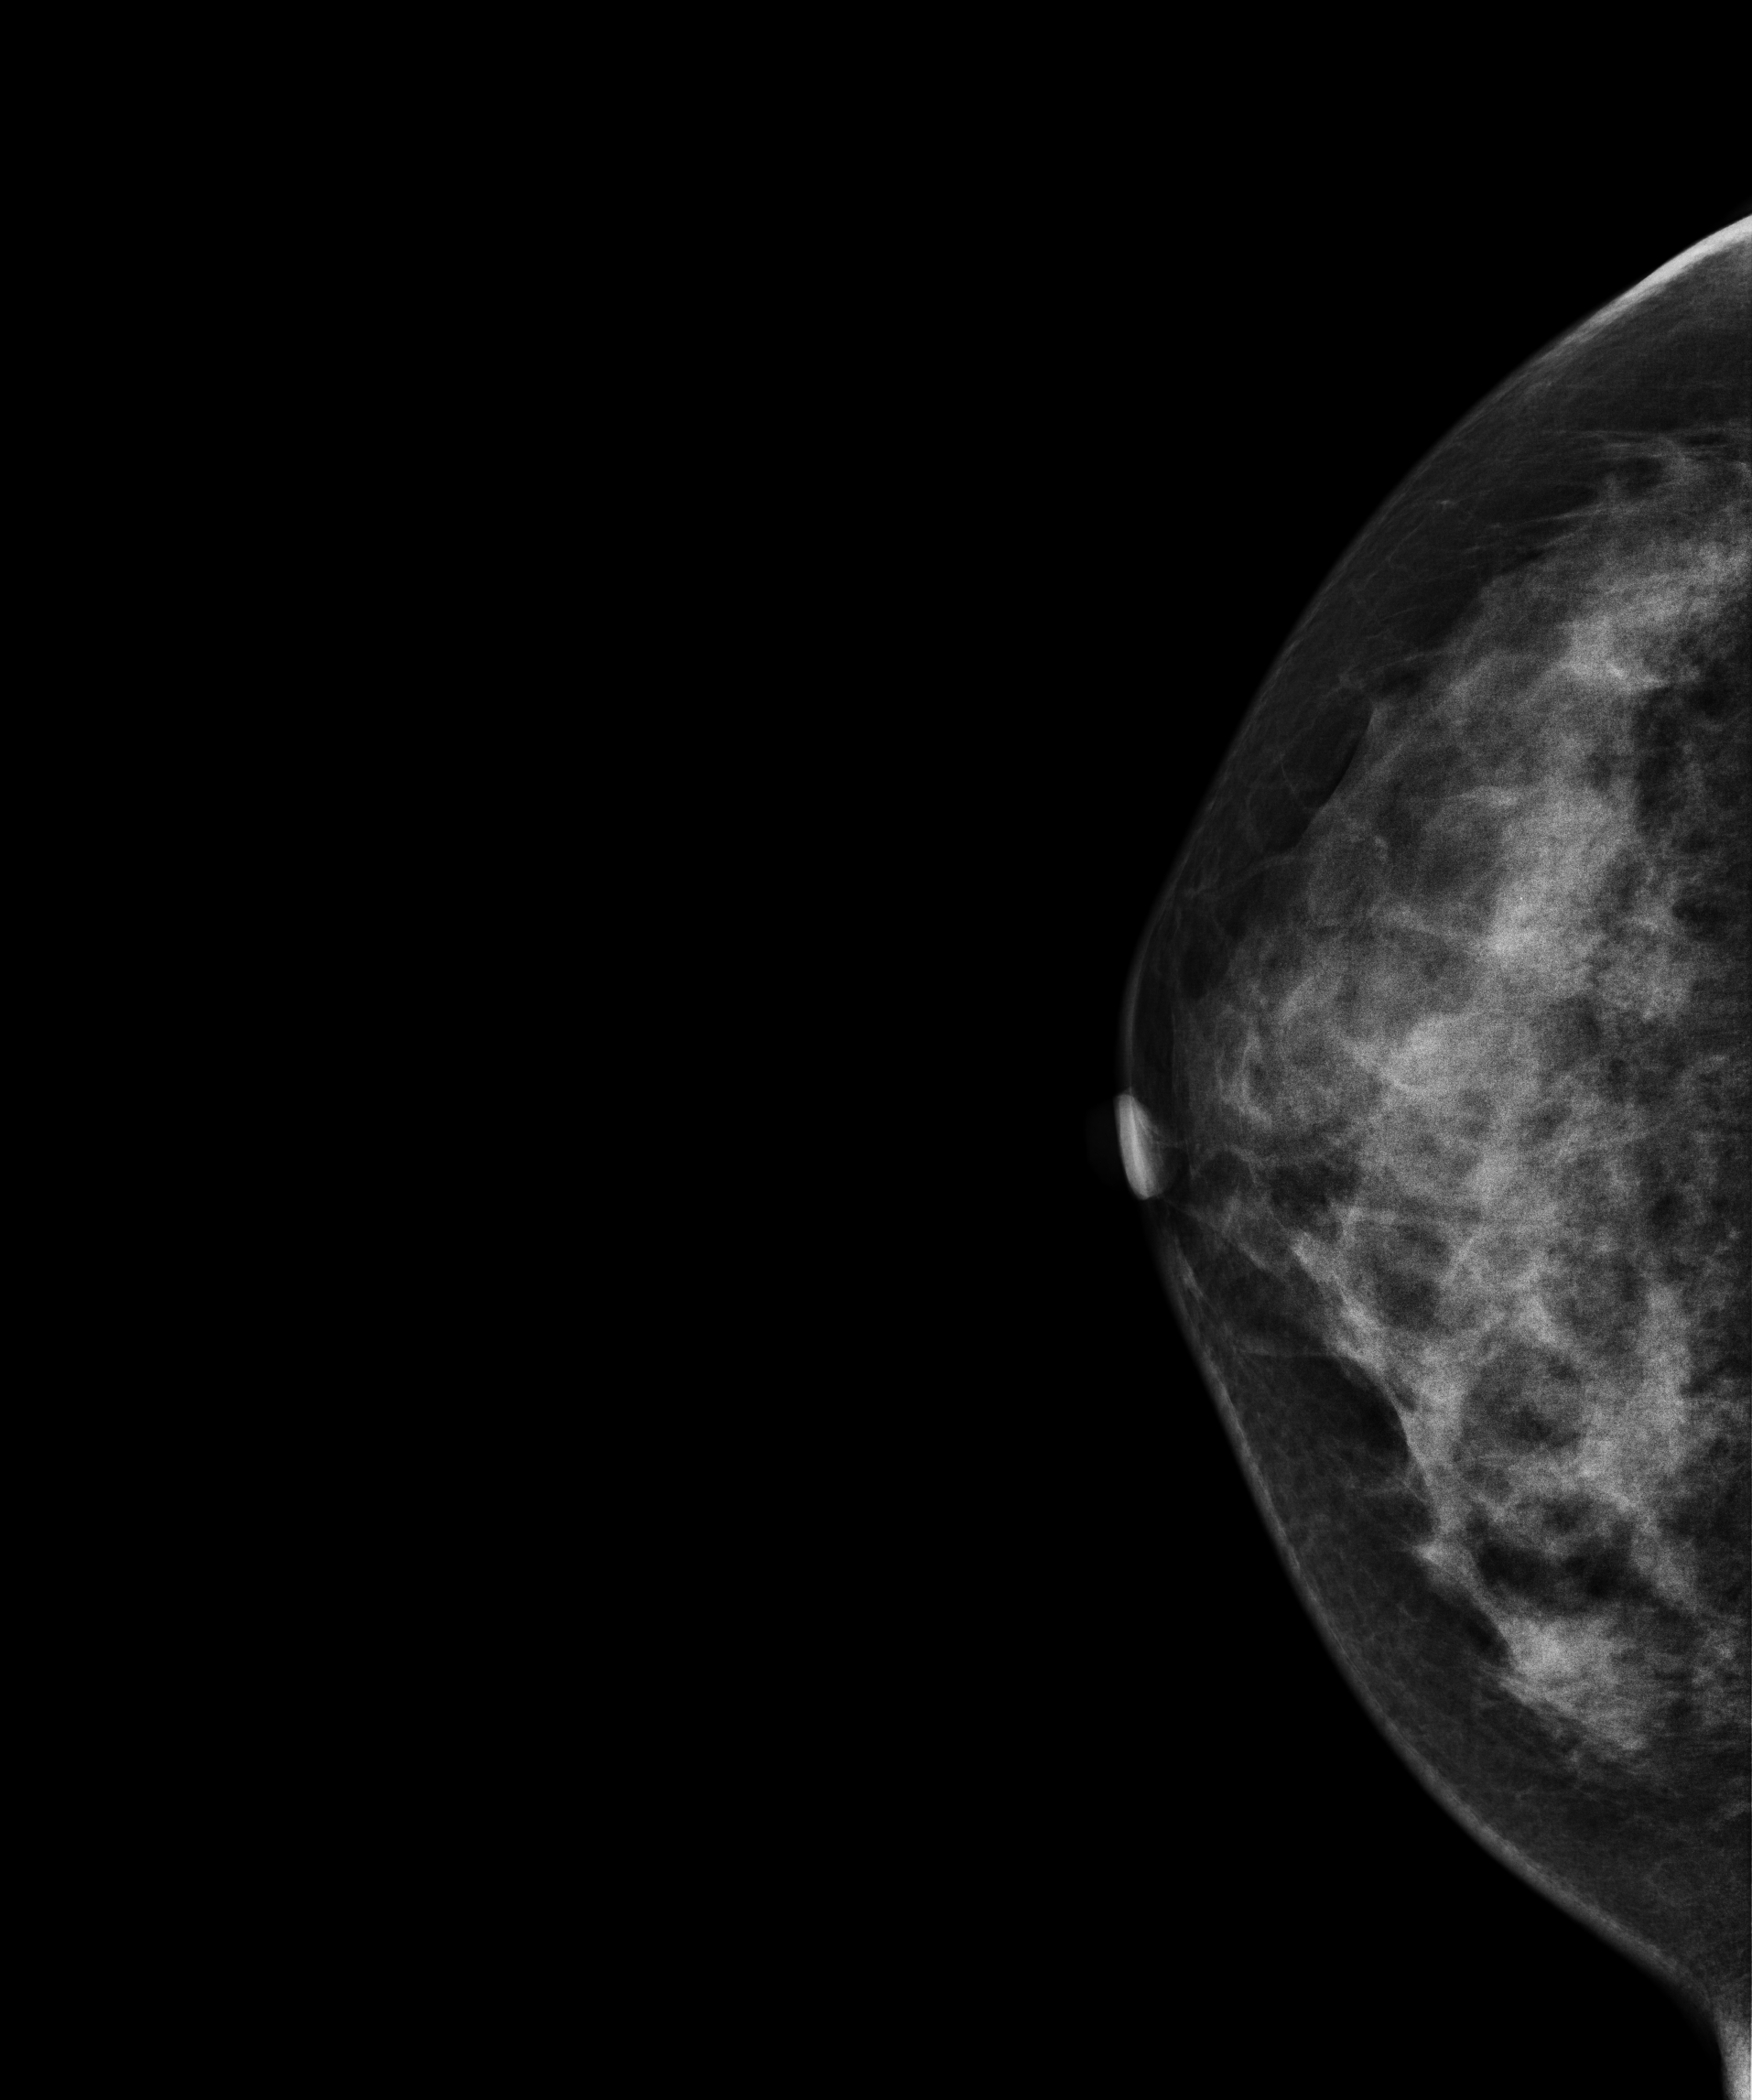
Digital mammography. Right breast, cranio-caudal projection. Patient age 35.
This breast has a mass, pathology-confirmed malignant.